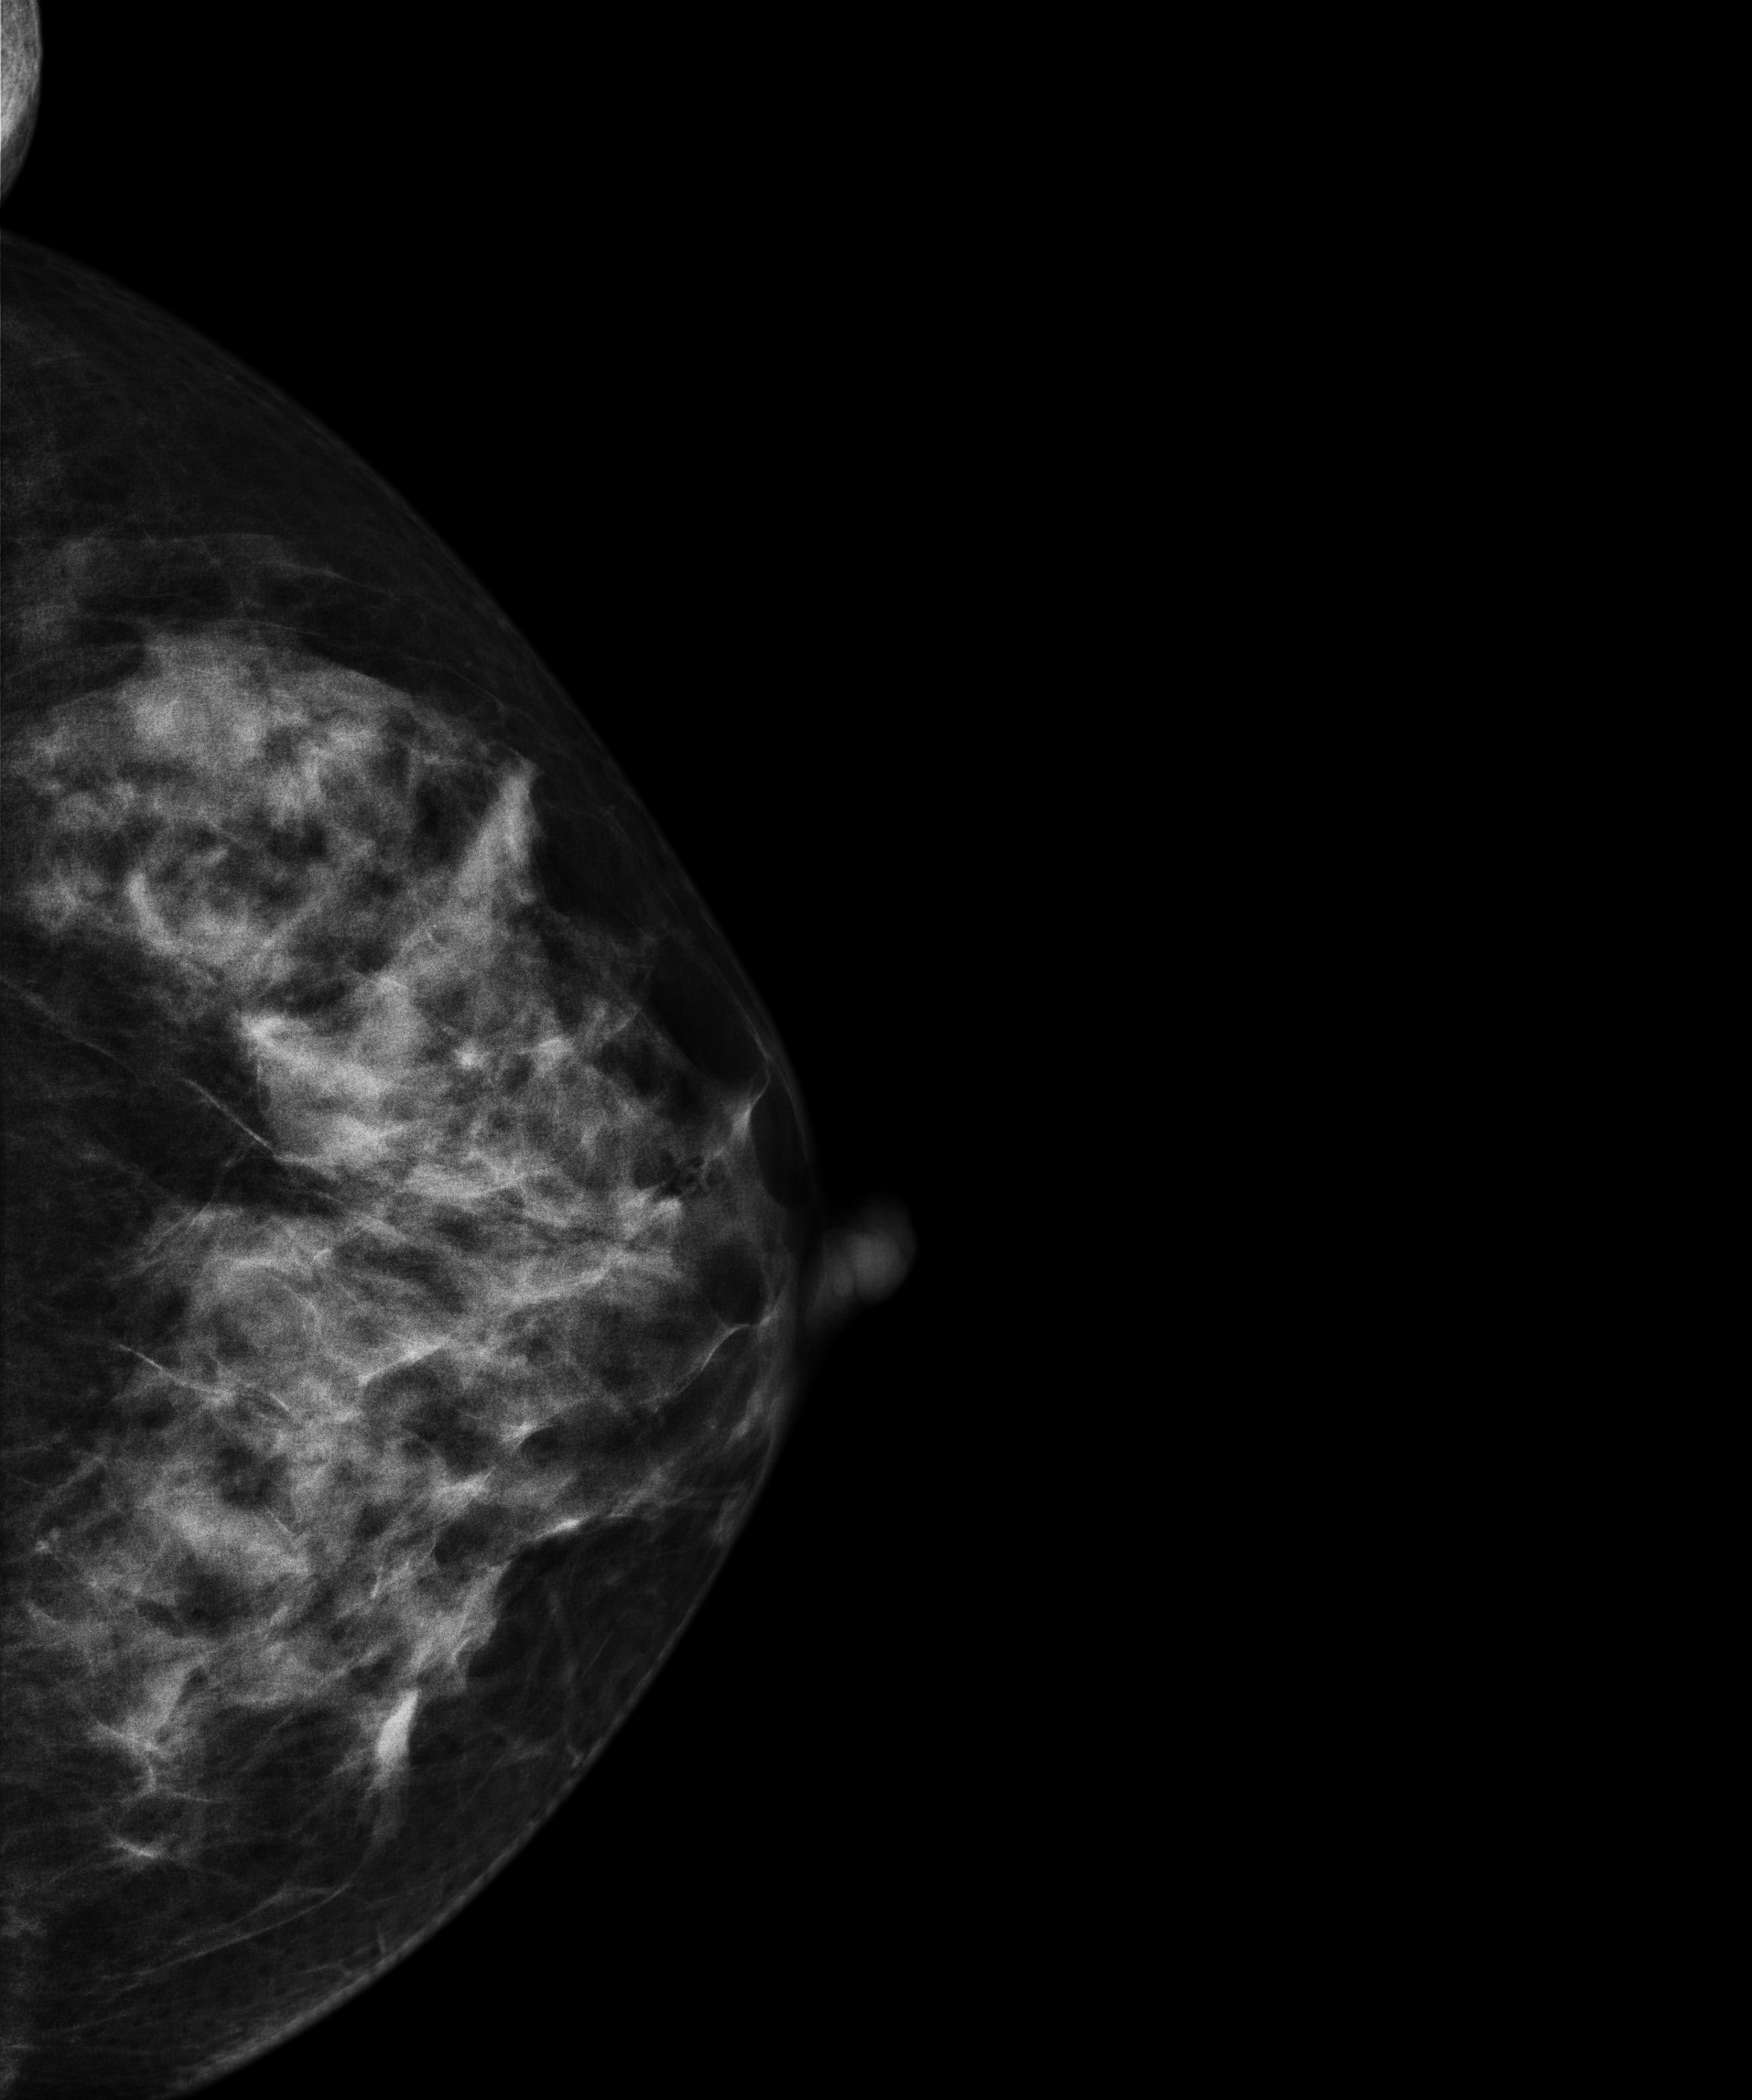
Digital mammography. Left breast, cranio-caudal projection. Patient age 50.
Contralateral breast — no documented abnormality on this side.